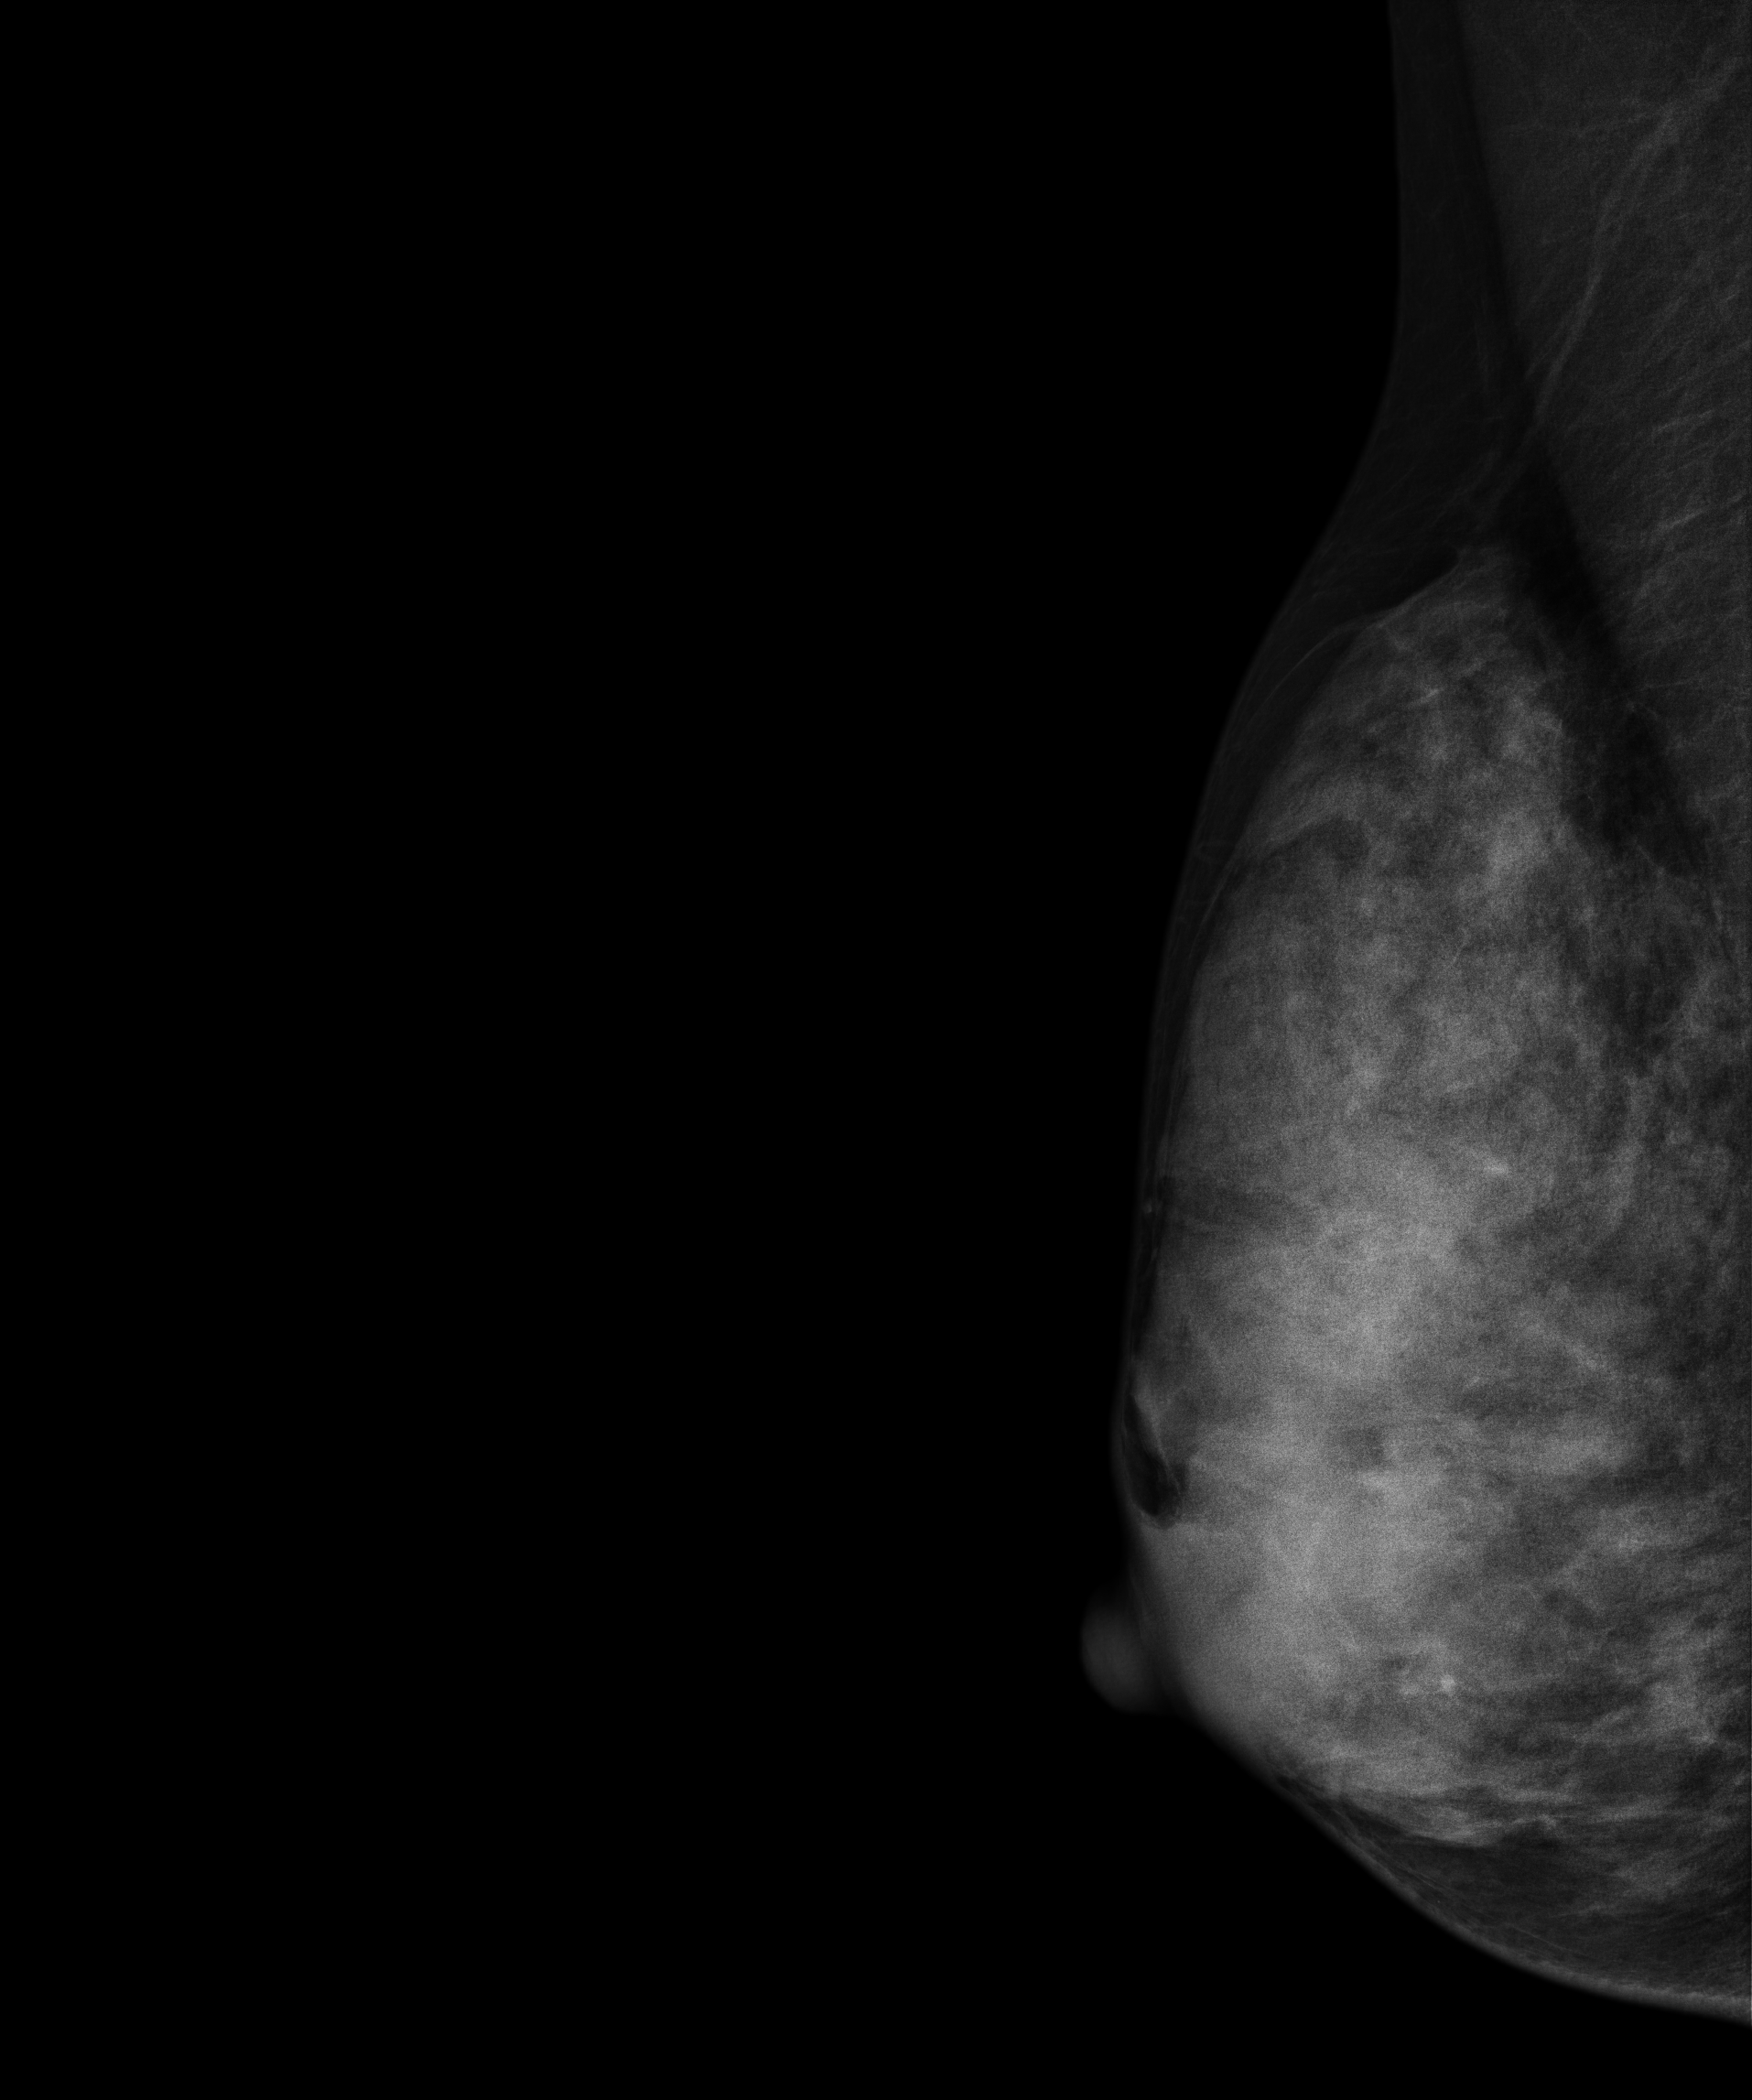
Digital mammography. Right breast, MLO projection. 37-year-old patient.
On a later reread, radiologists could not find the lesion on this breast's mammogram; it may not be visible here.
This breast has a mass, pathology-confirmed benign.